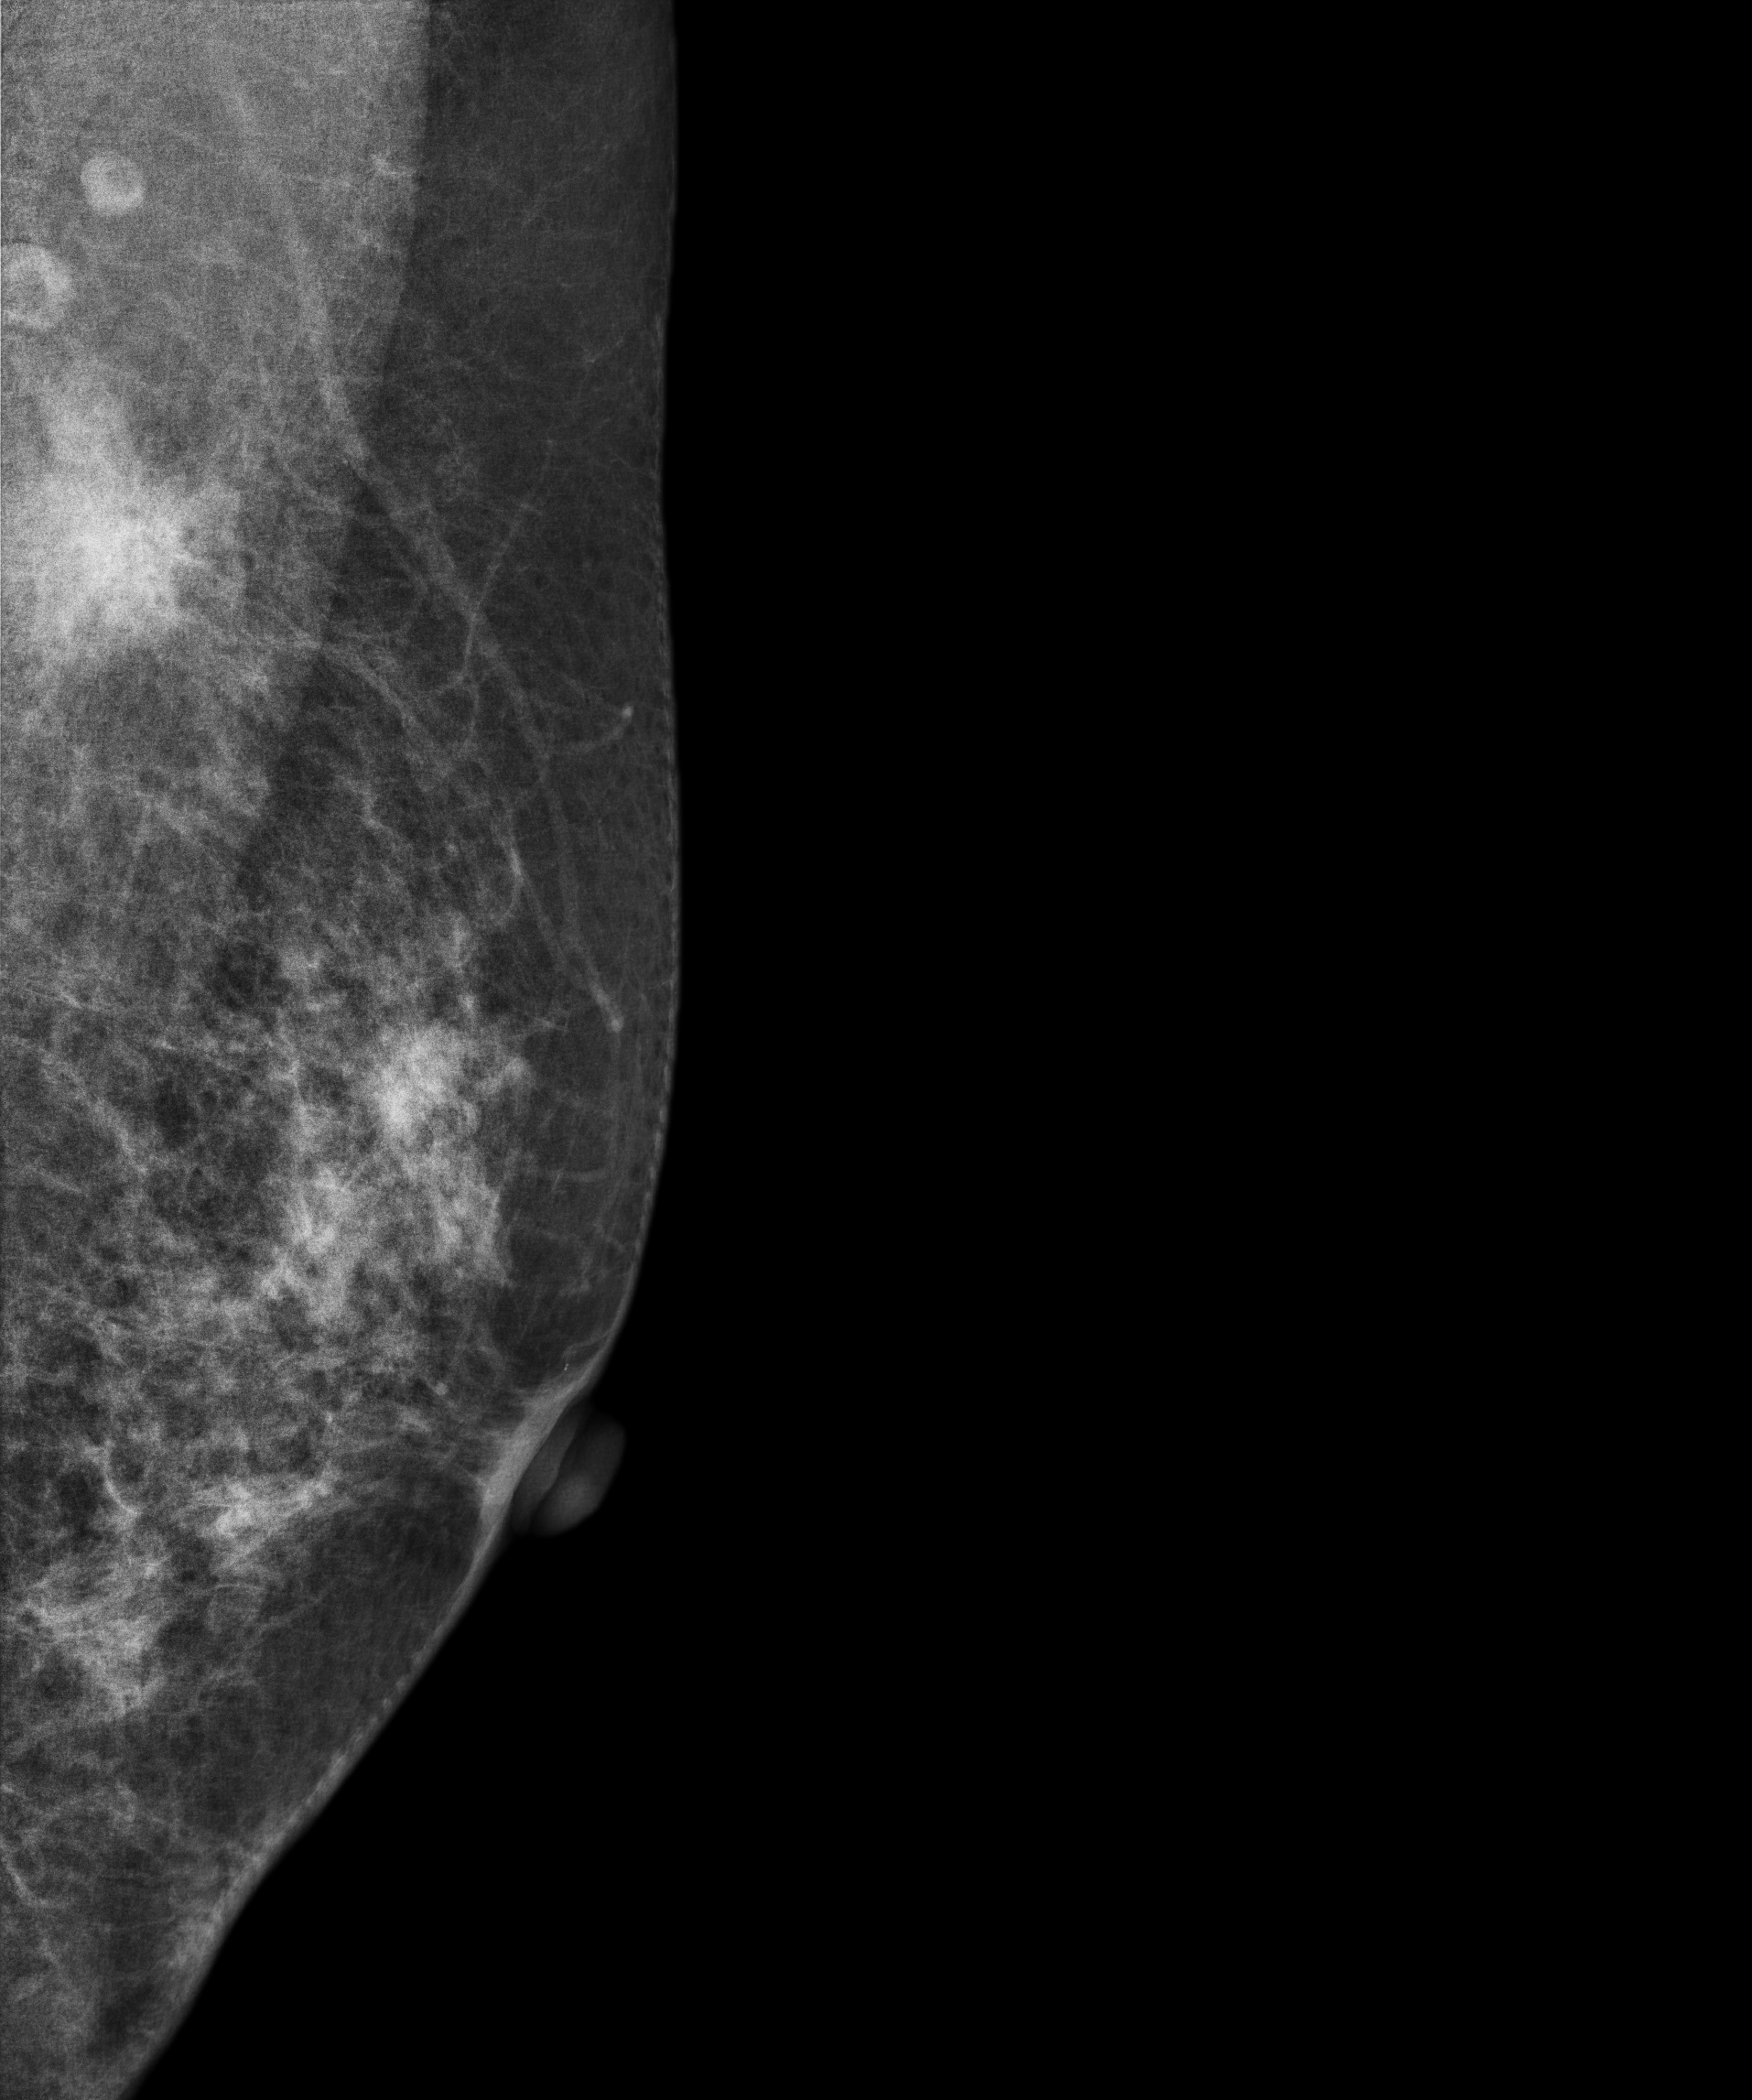
Digital mammography. Left breast, MLO projection. 57 y/o patient.
This breast has a mass, biopsy-proven malignant. Molecular subtype: luminal A.